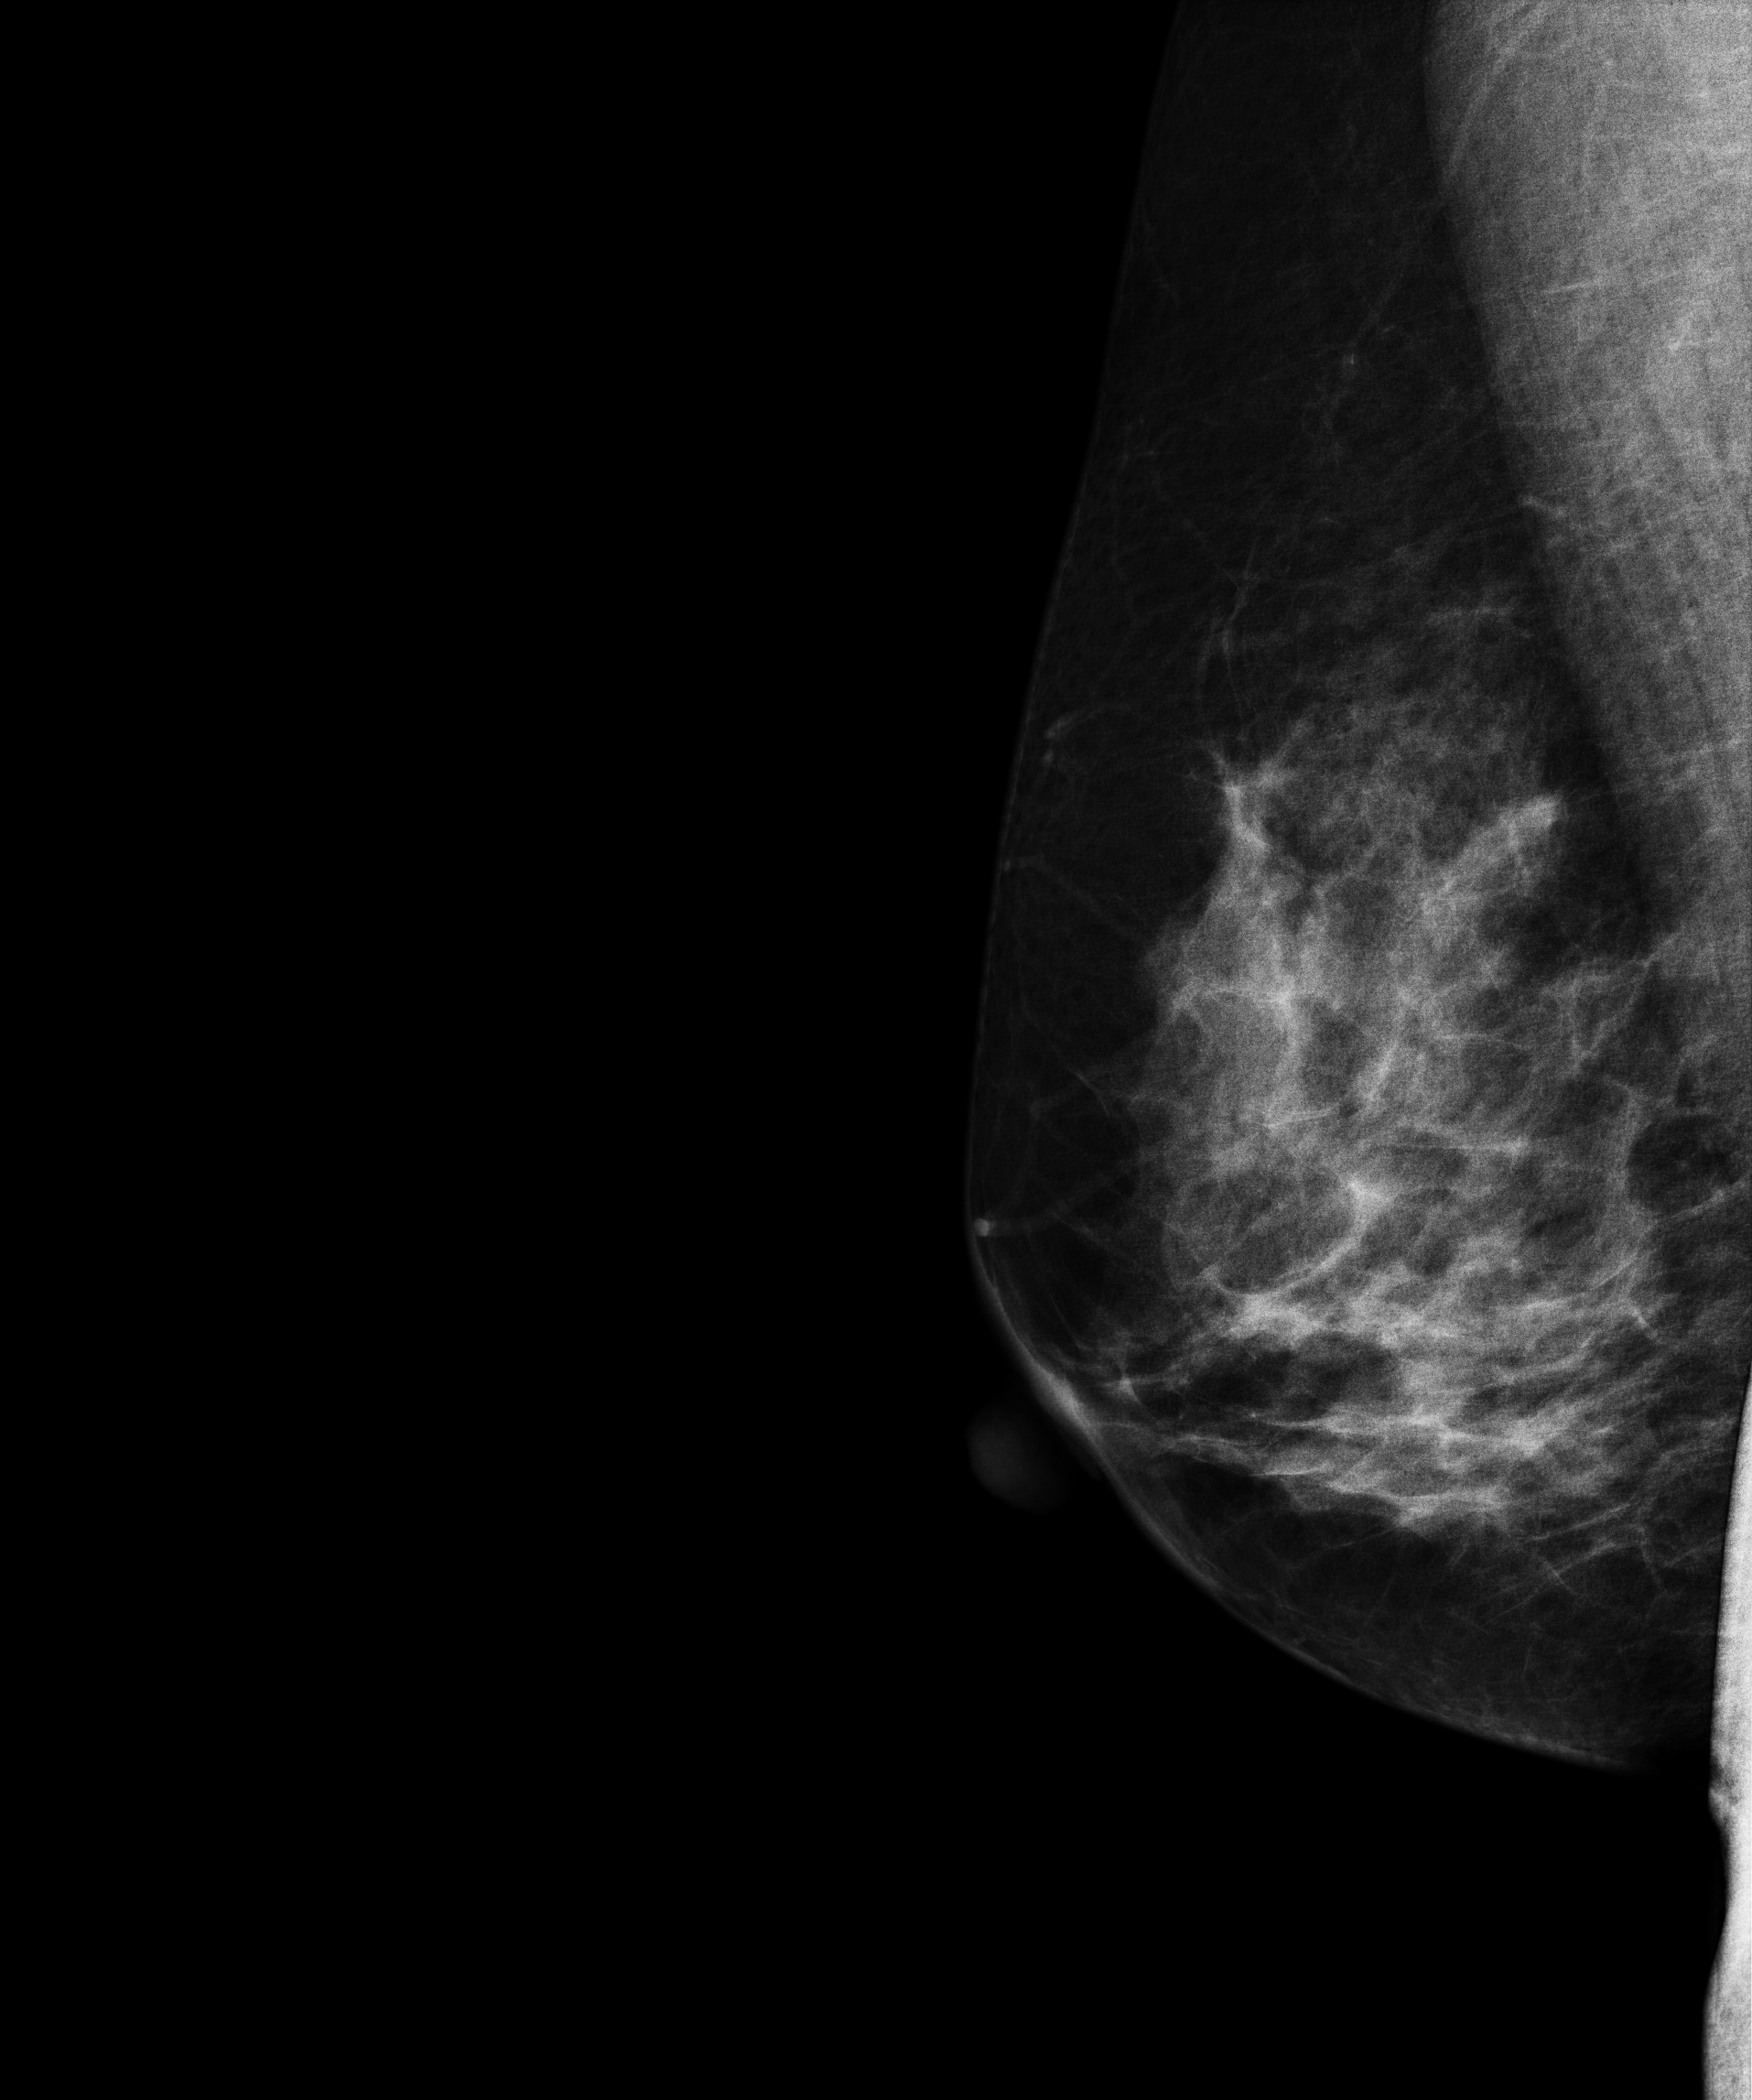
Mammogram — right medio-lateral oblique. Patient age 51.
Contralateral breast — no documented abnormality on this side.